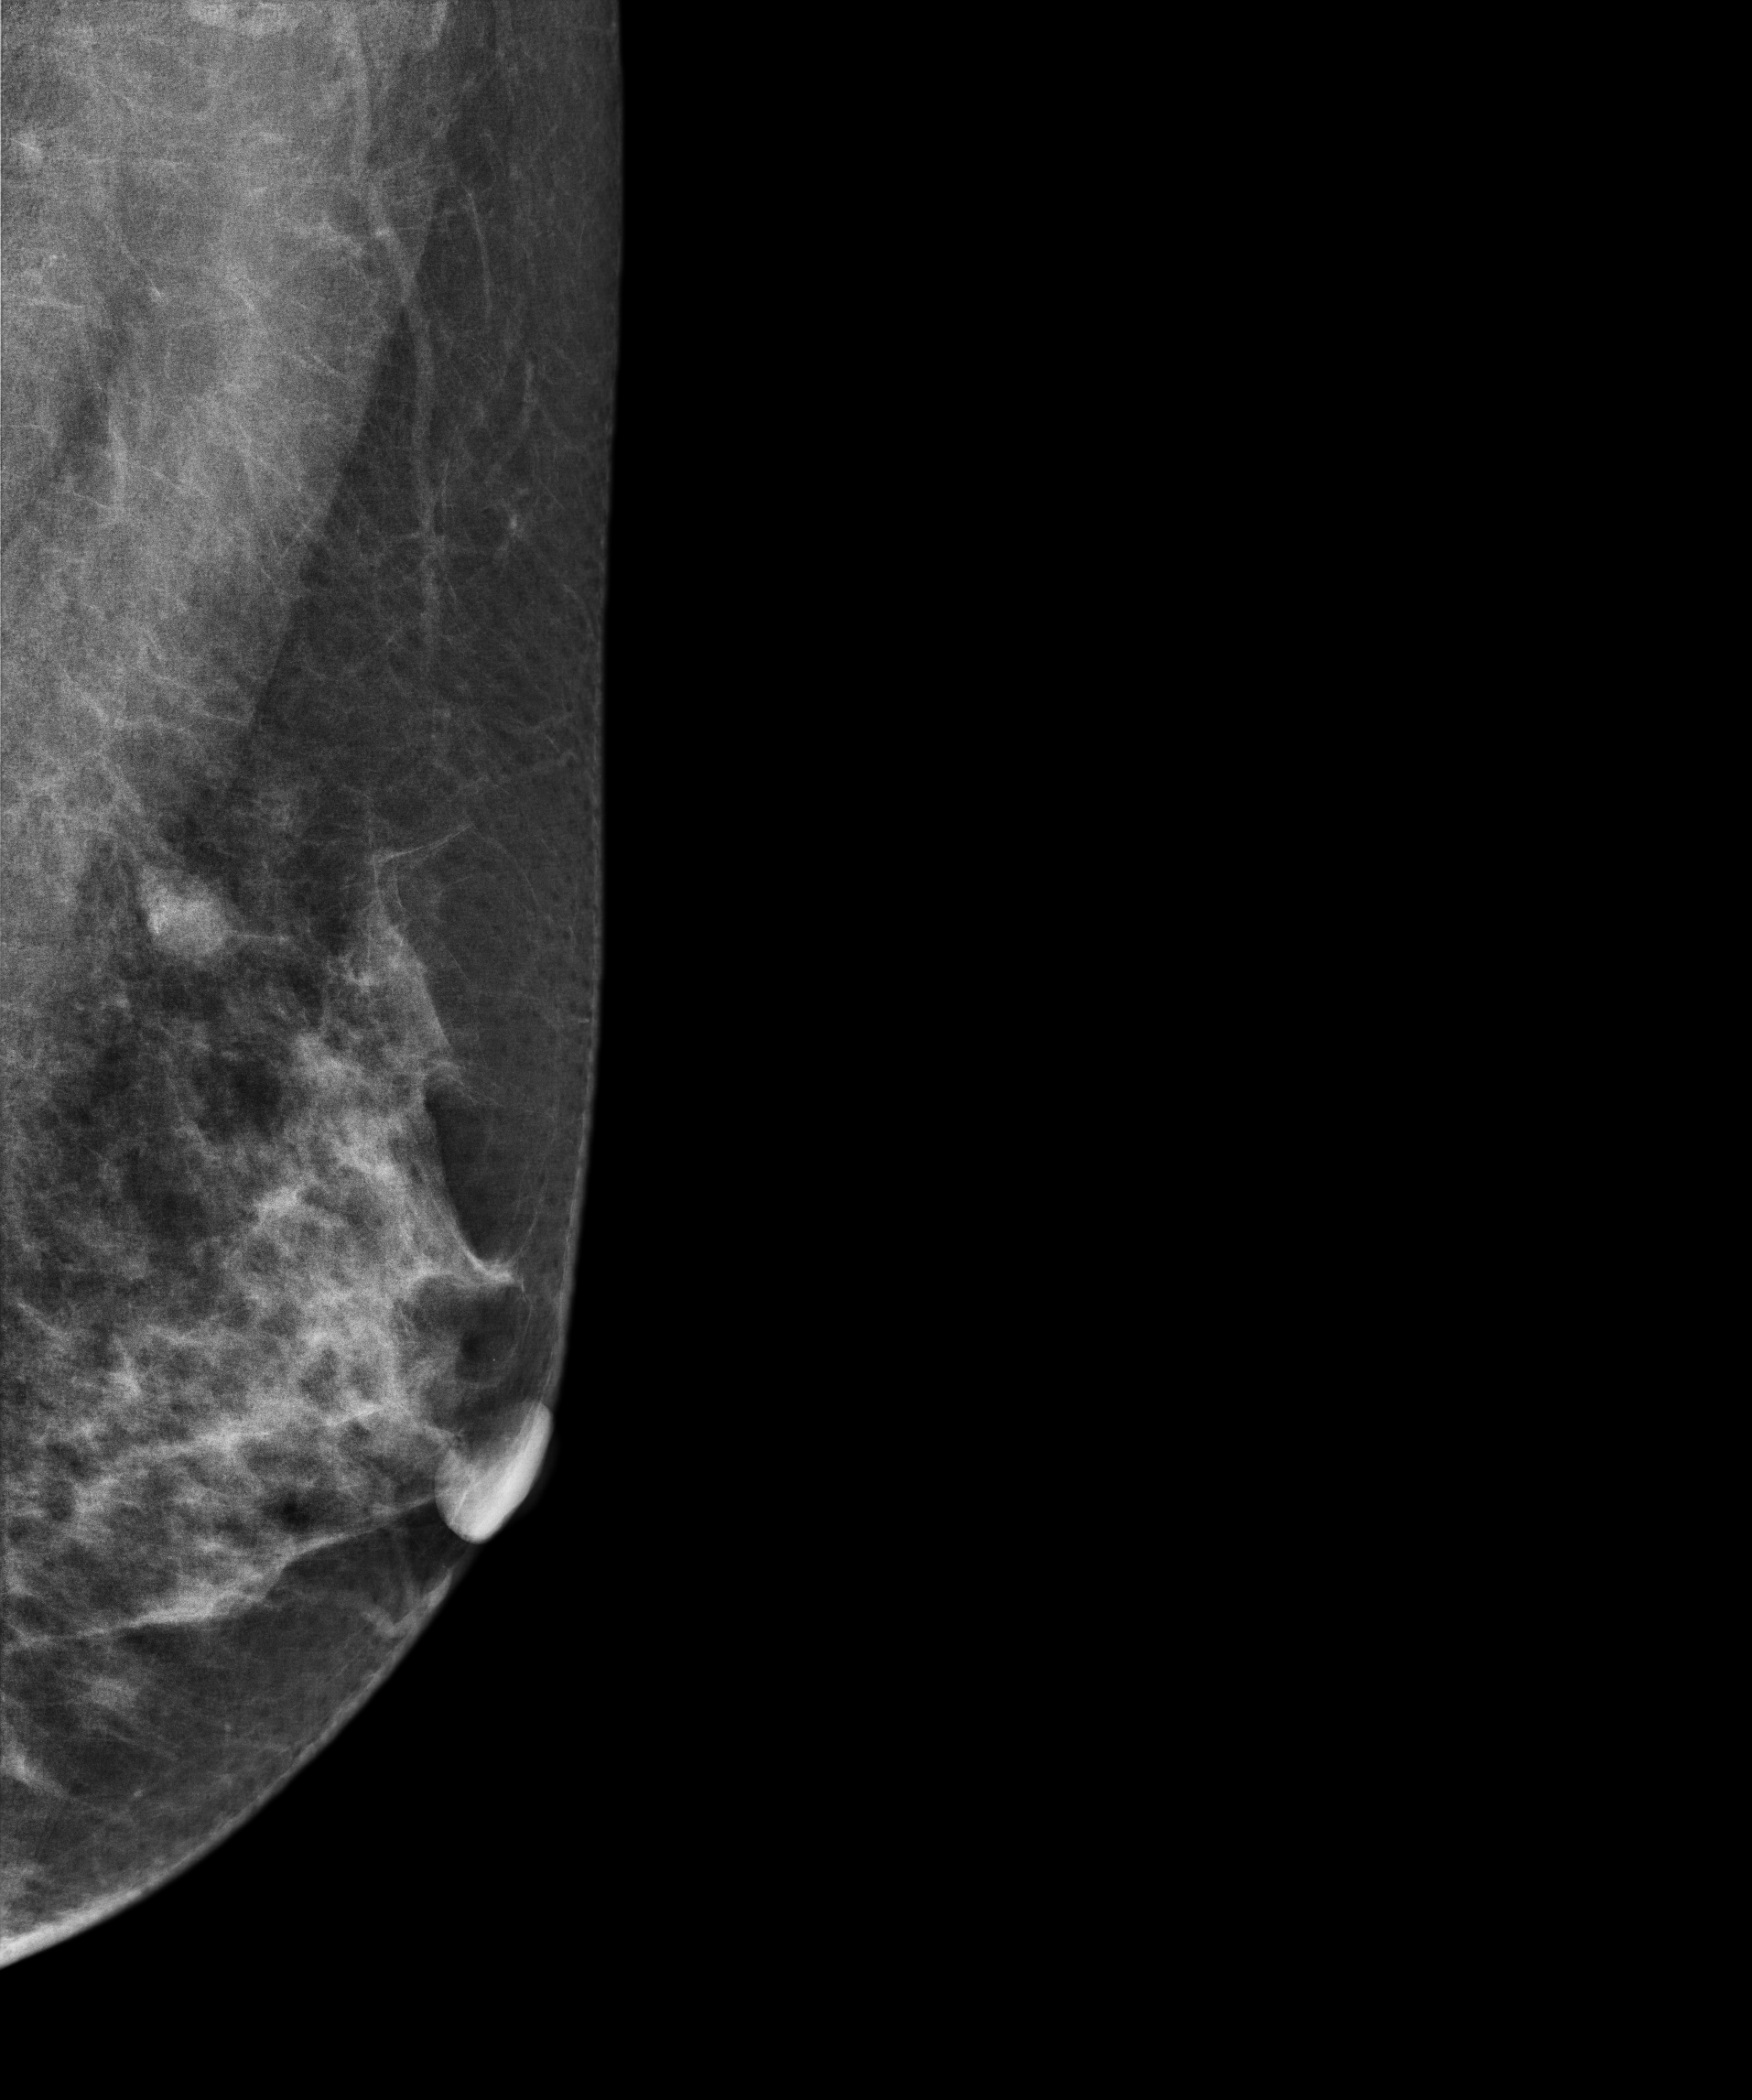
MLO mammogram of the left breast. 59-year-old patient.
This breast has a mass, histologically confirmed benign.